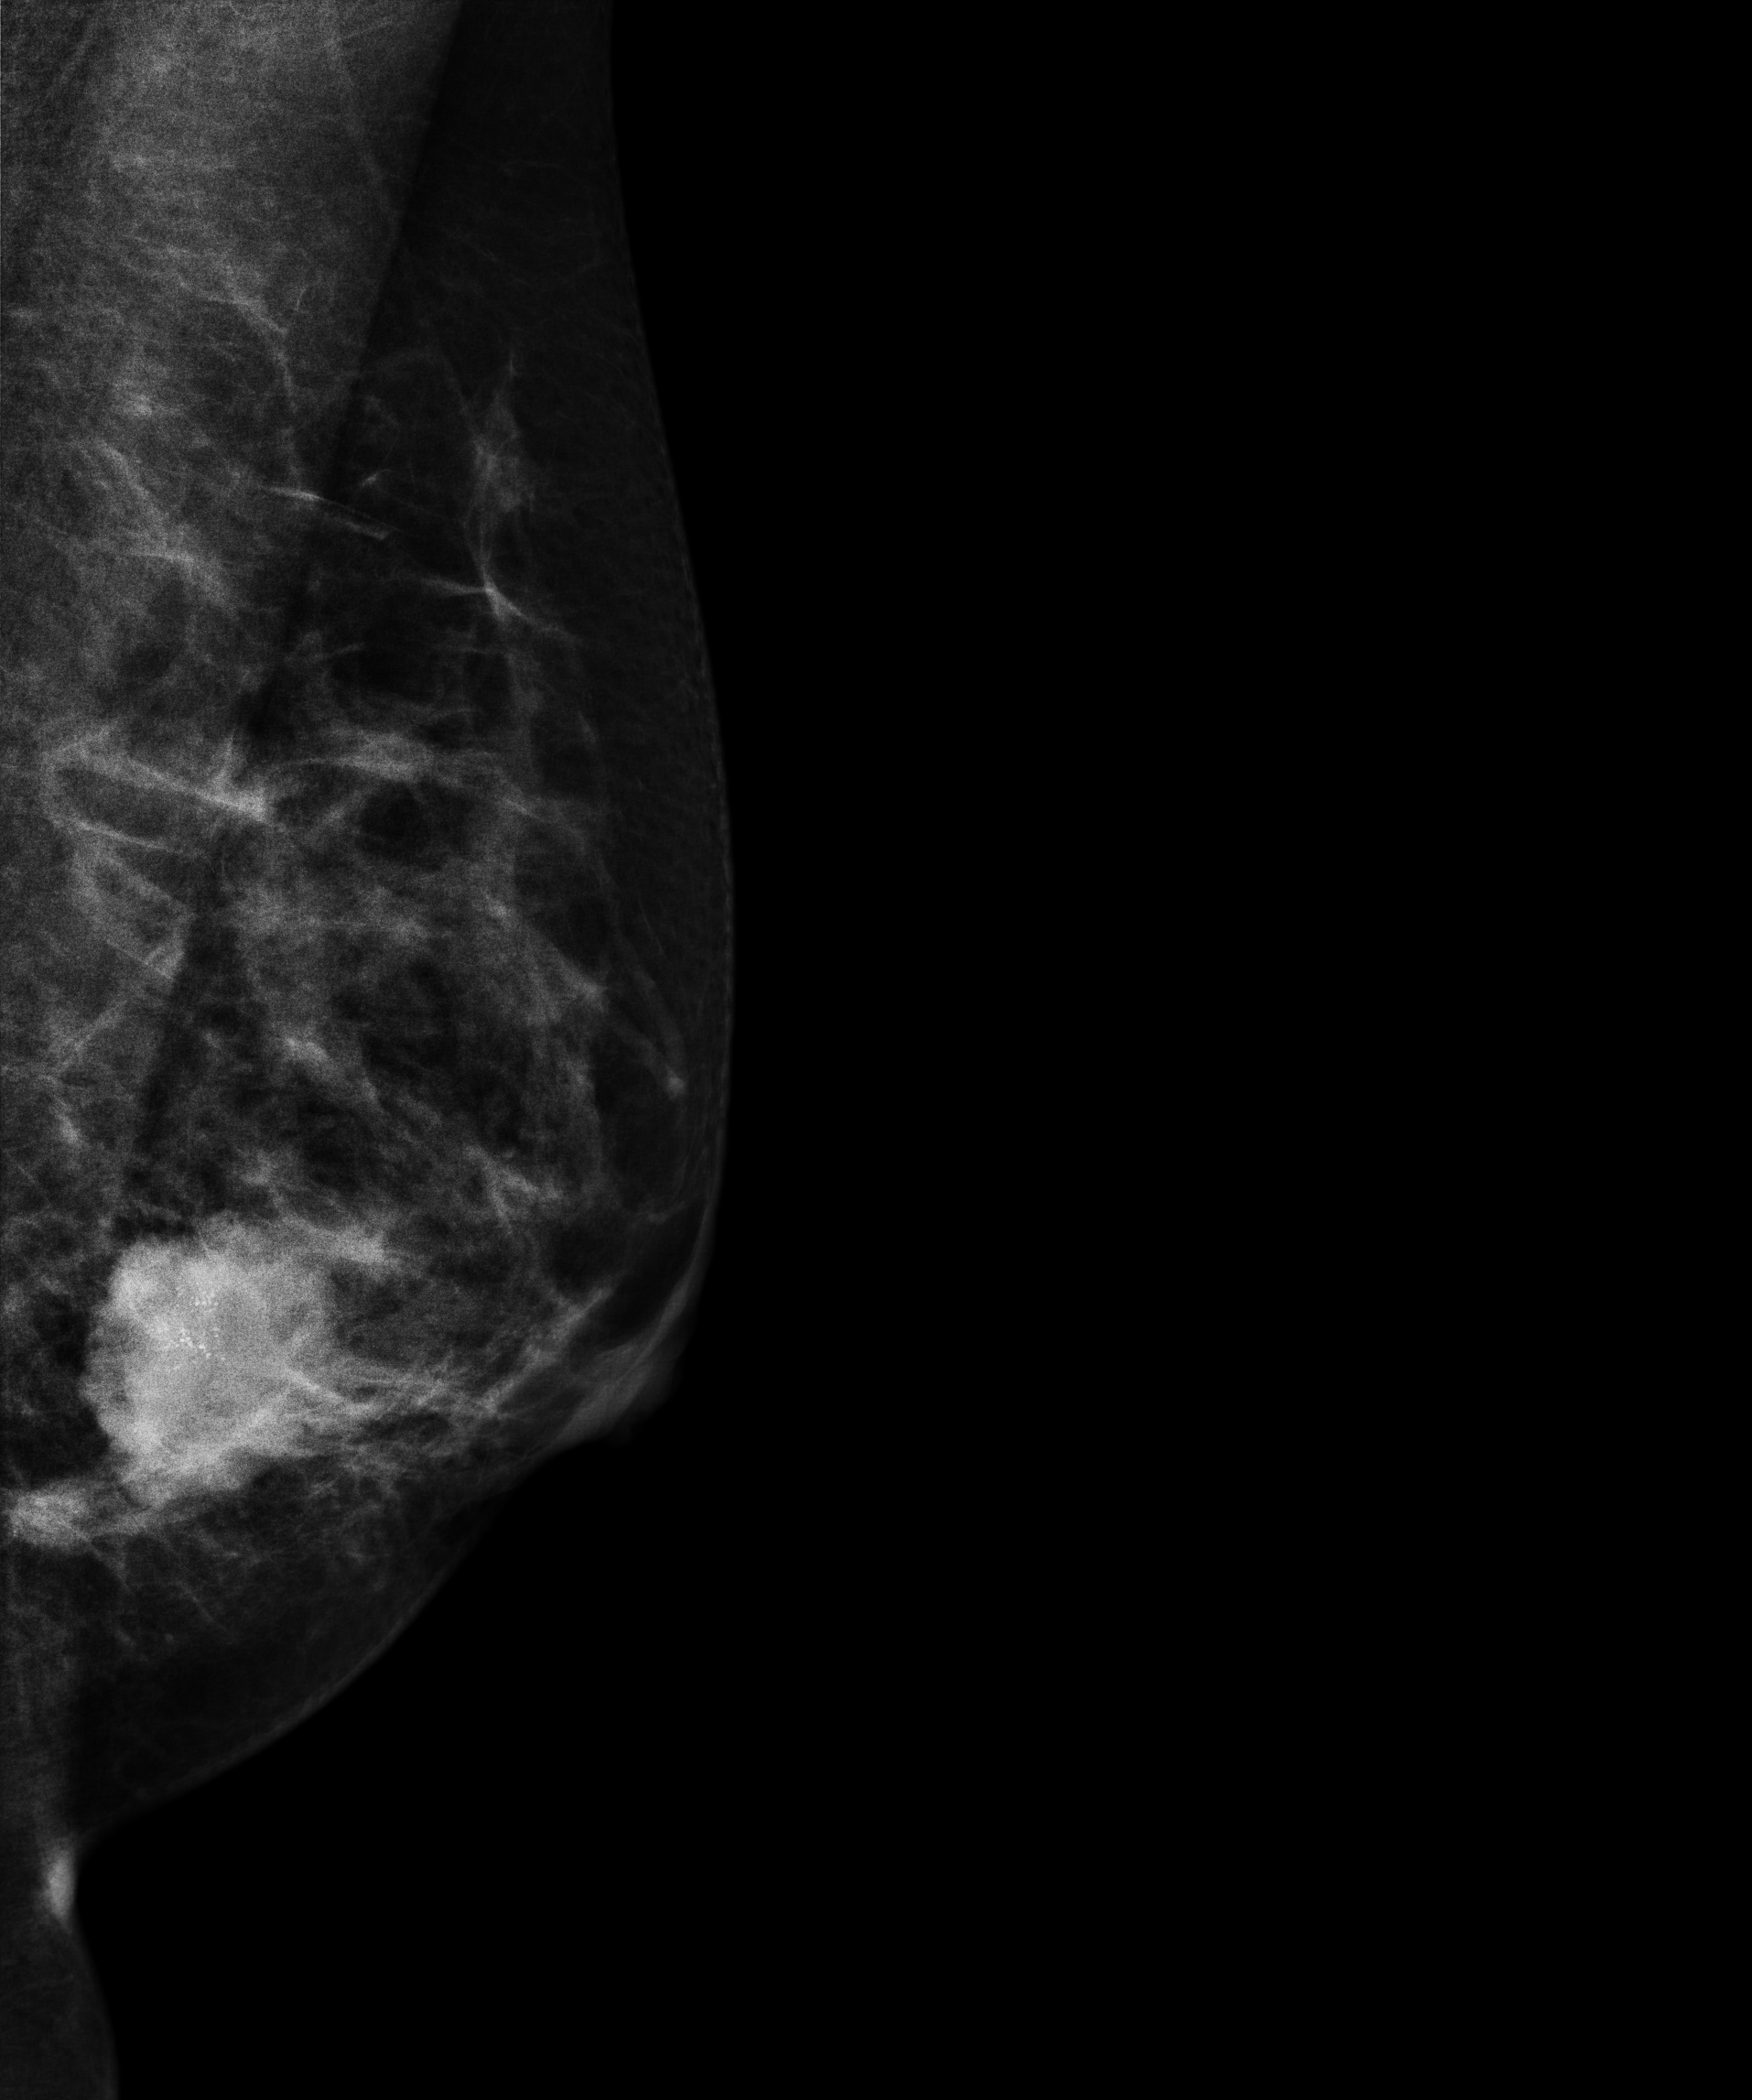
Digital mammography. Left breast, medio-lateral oblique projection. 49 y/o patient.
This breast has a mass and calcifications, pathology-confirmed malignant.